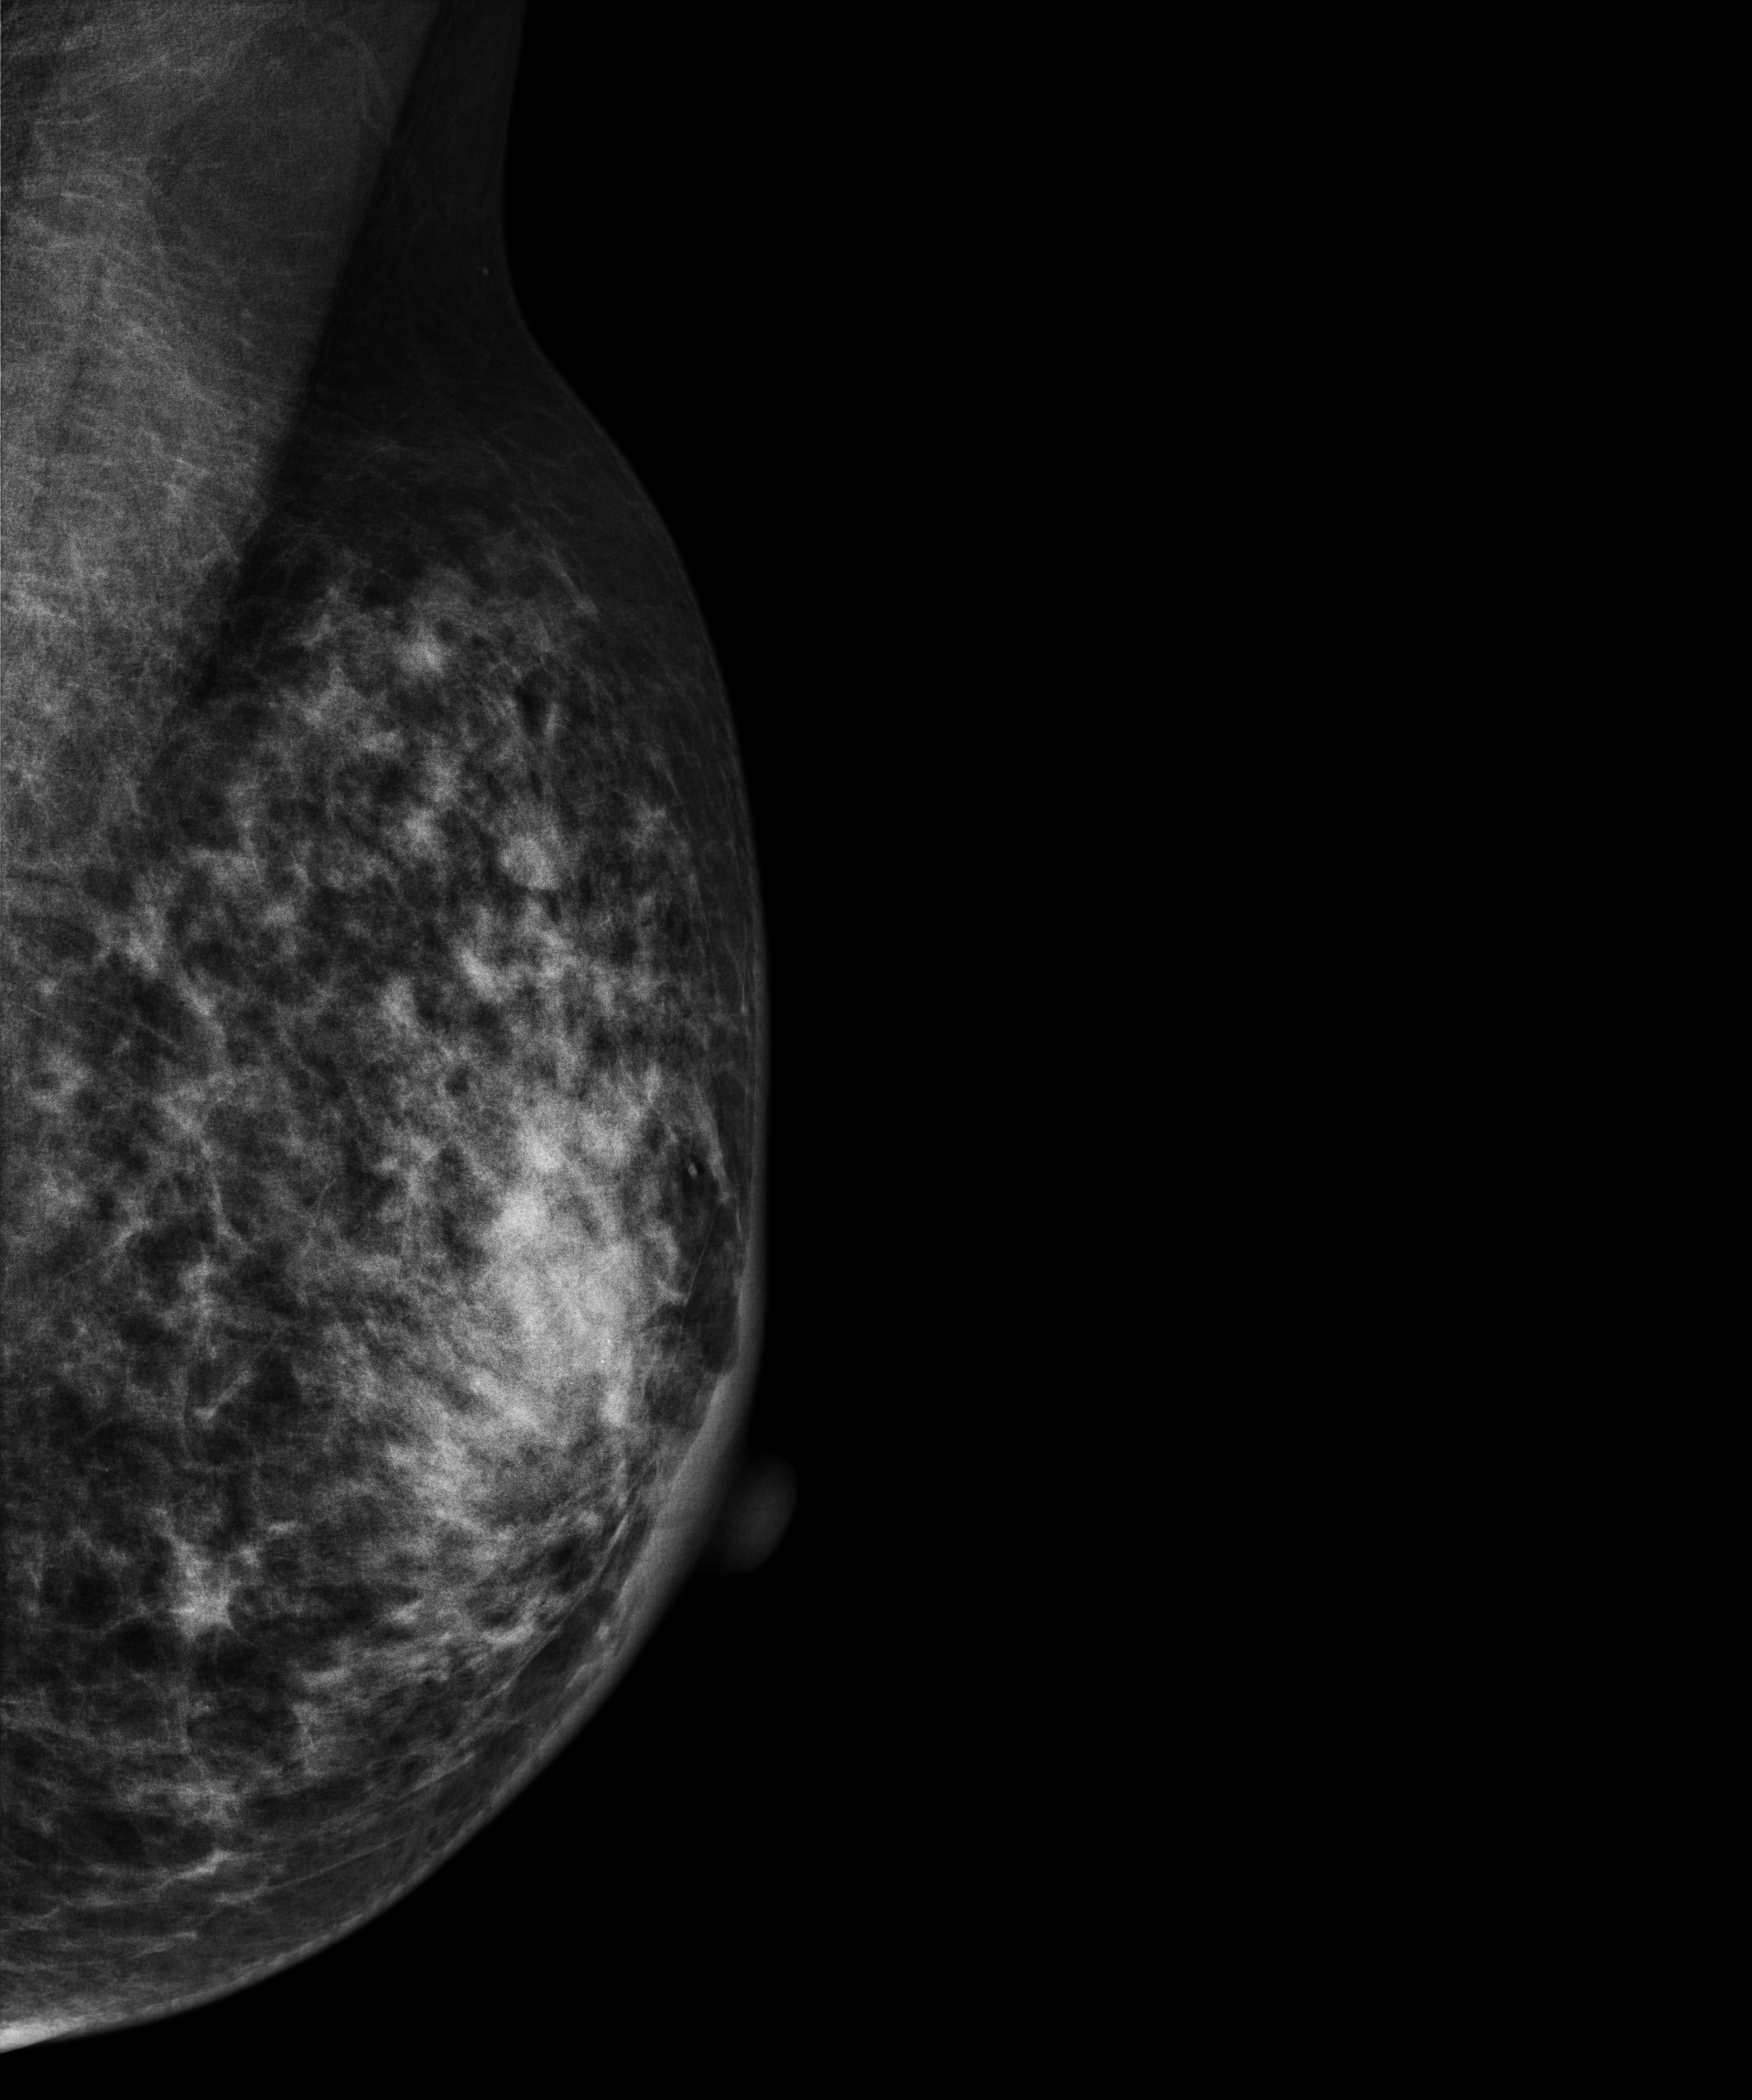
MLO mammogram of the left breast. 38-year-old patient.
This breast has a mass, biopsy-confirmed malignant.